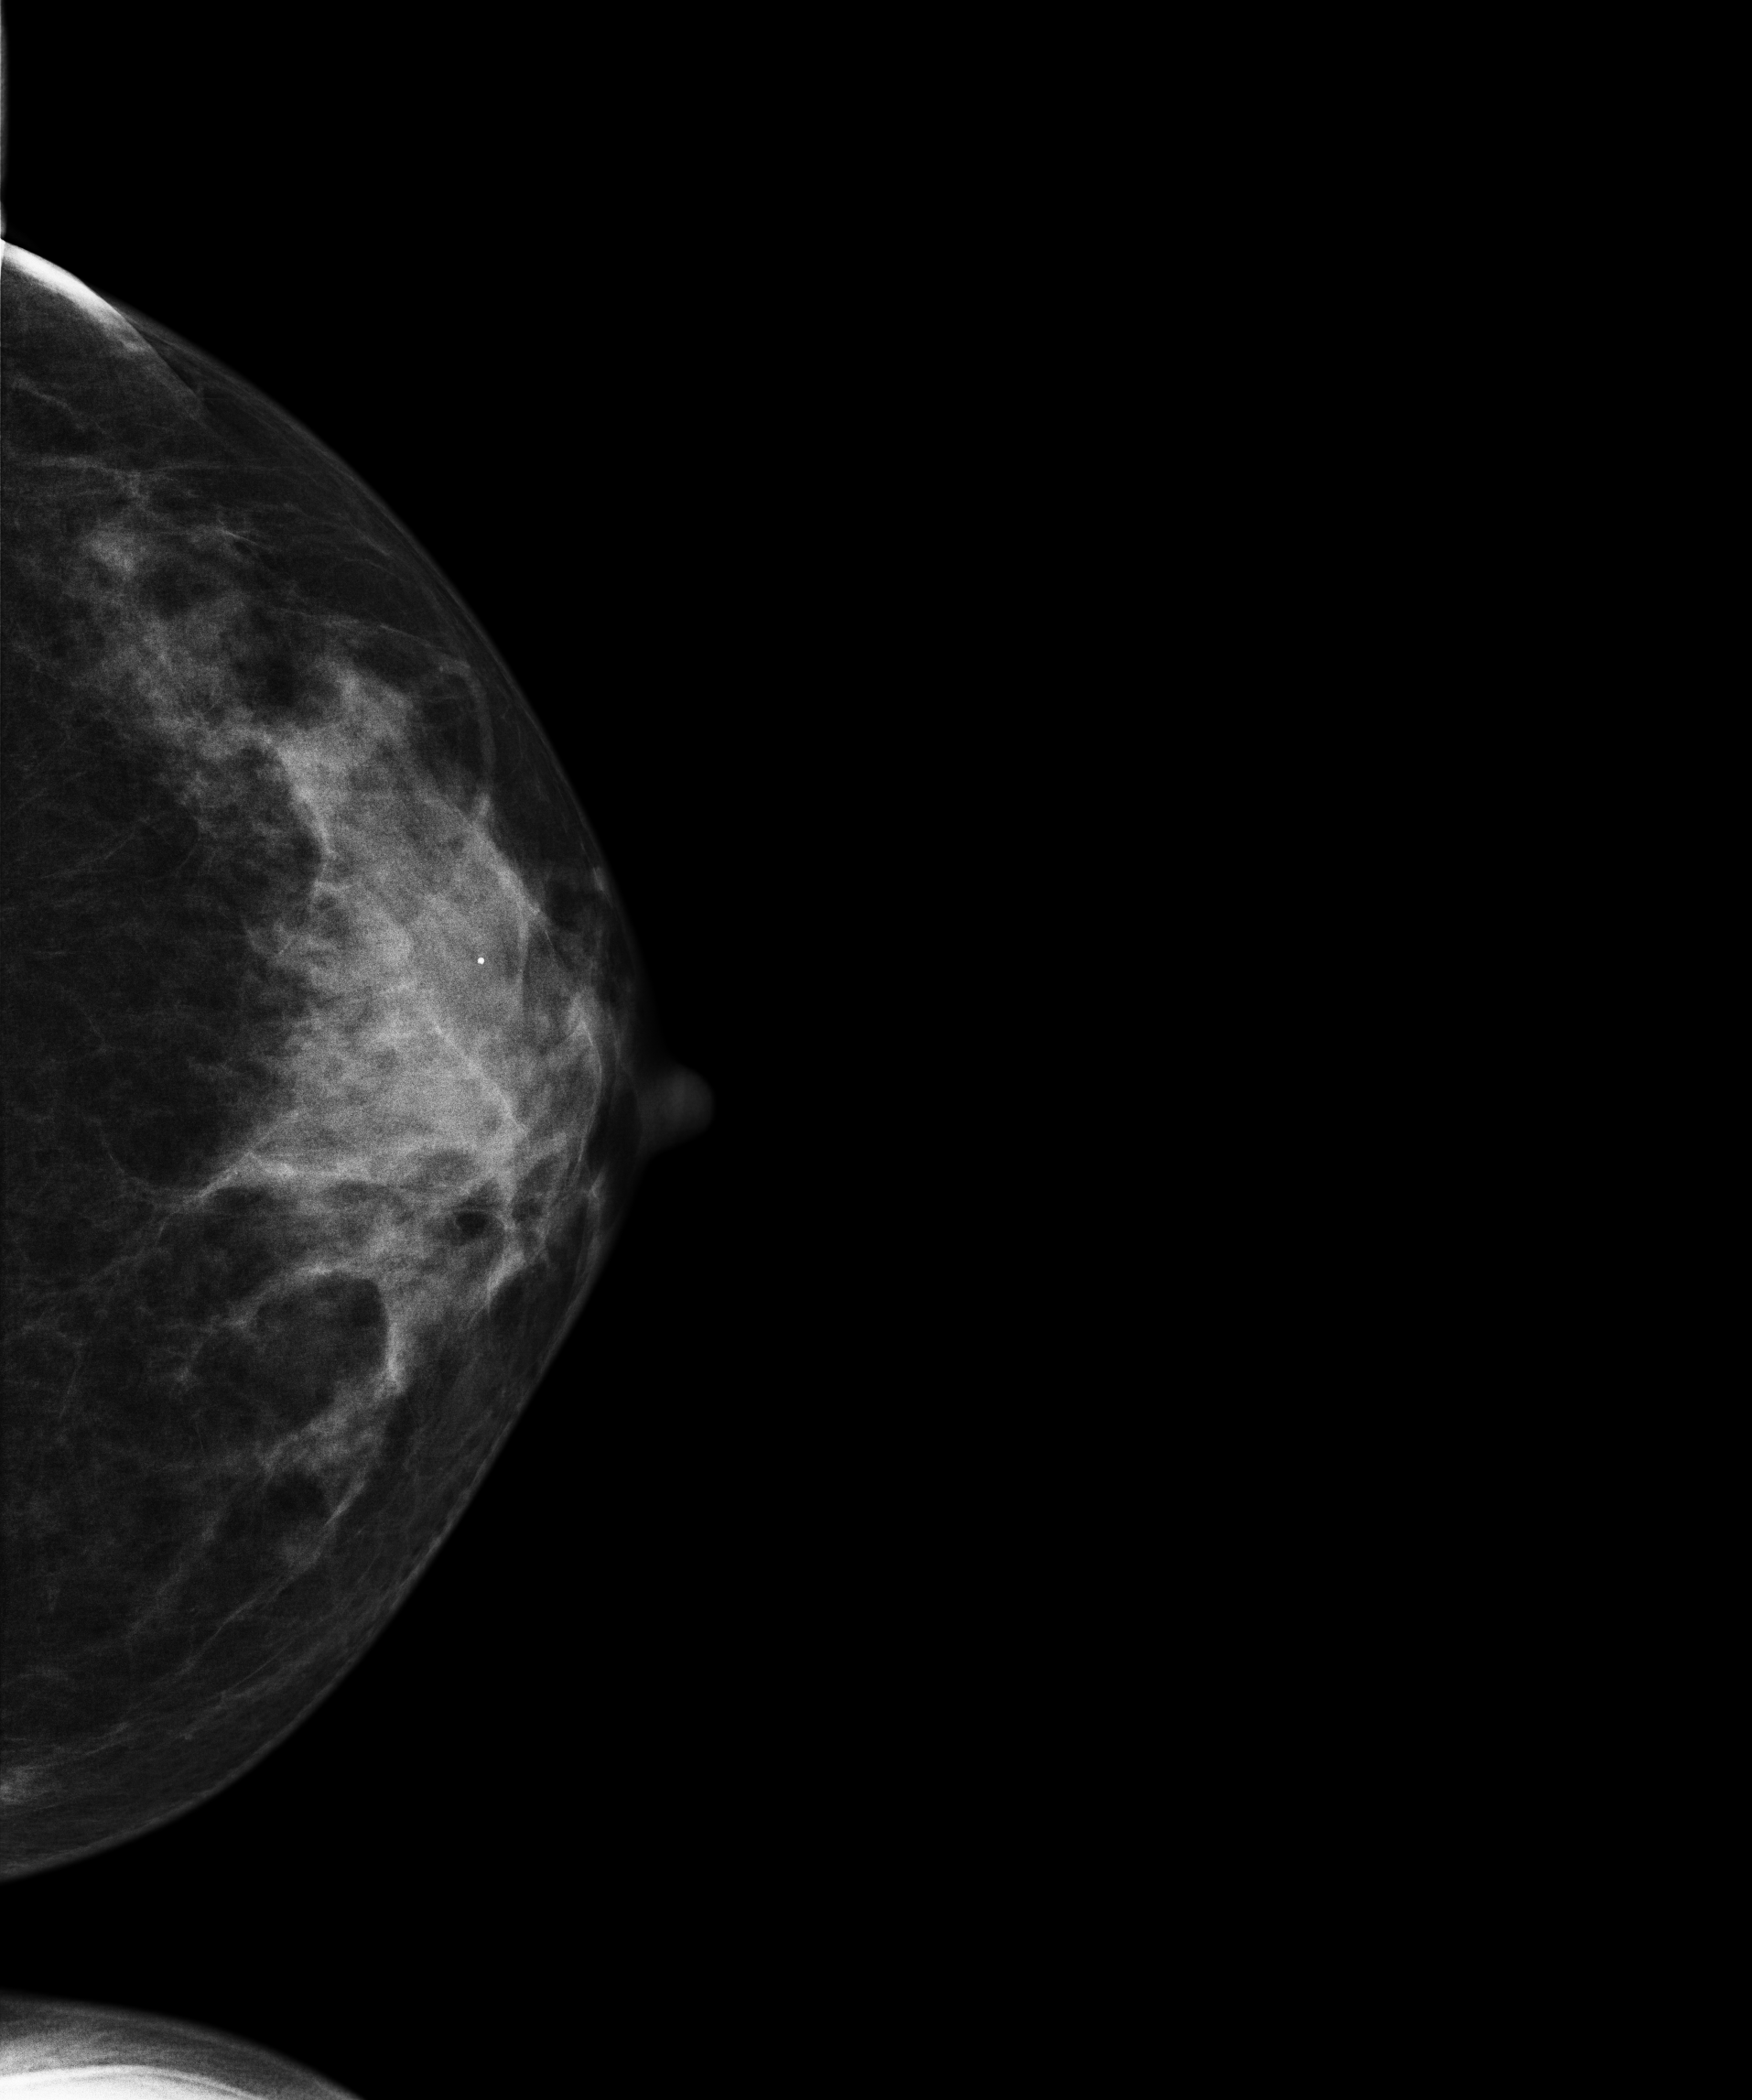
Left-breast mammogram, cranio-caudal. 40 y/o patient.
This breast has a mass and calcifications, biopsy-confirmed malignant. Molecular subtype: HER2-enriched.